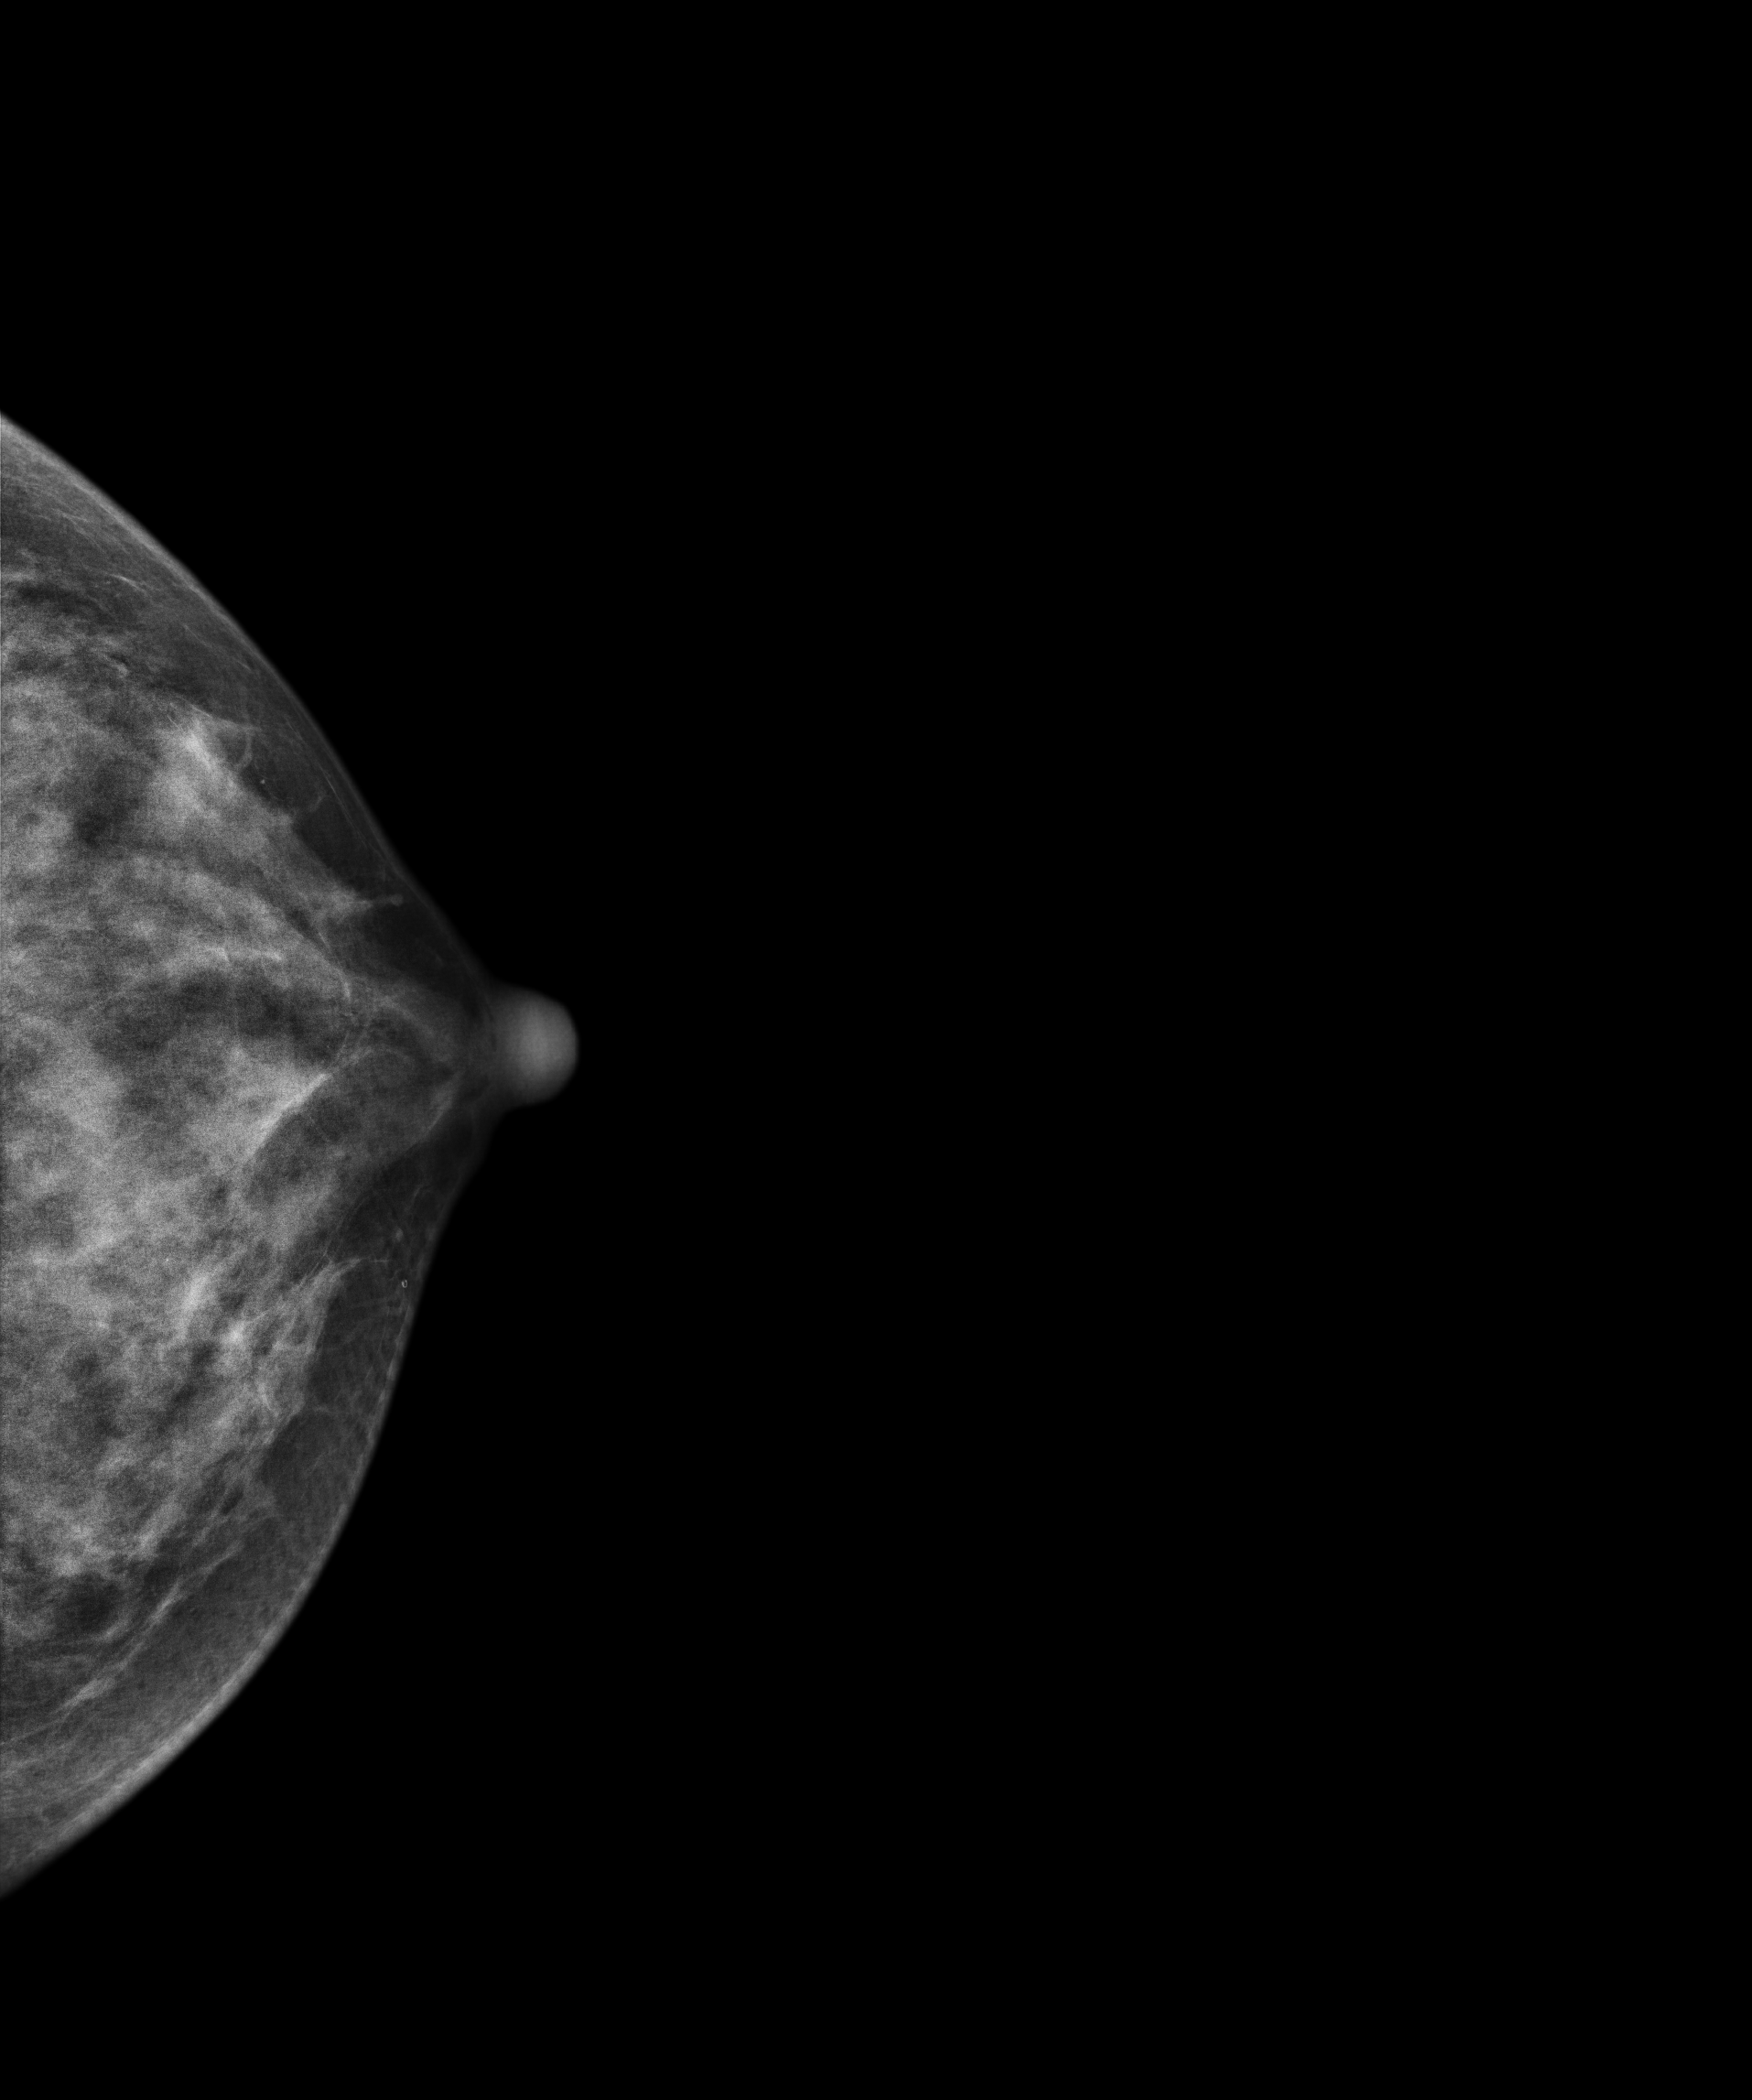
Mammogram — left CC. 49 y/o patient.
Contralateral breast — no documented abnormality on this side.